MLO mammogram of the right breast. Patient age 43.
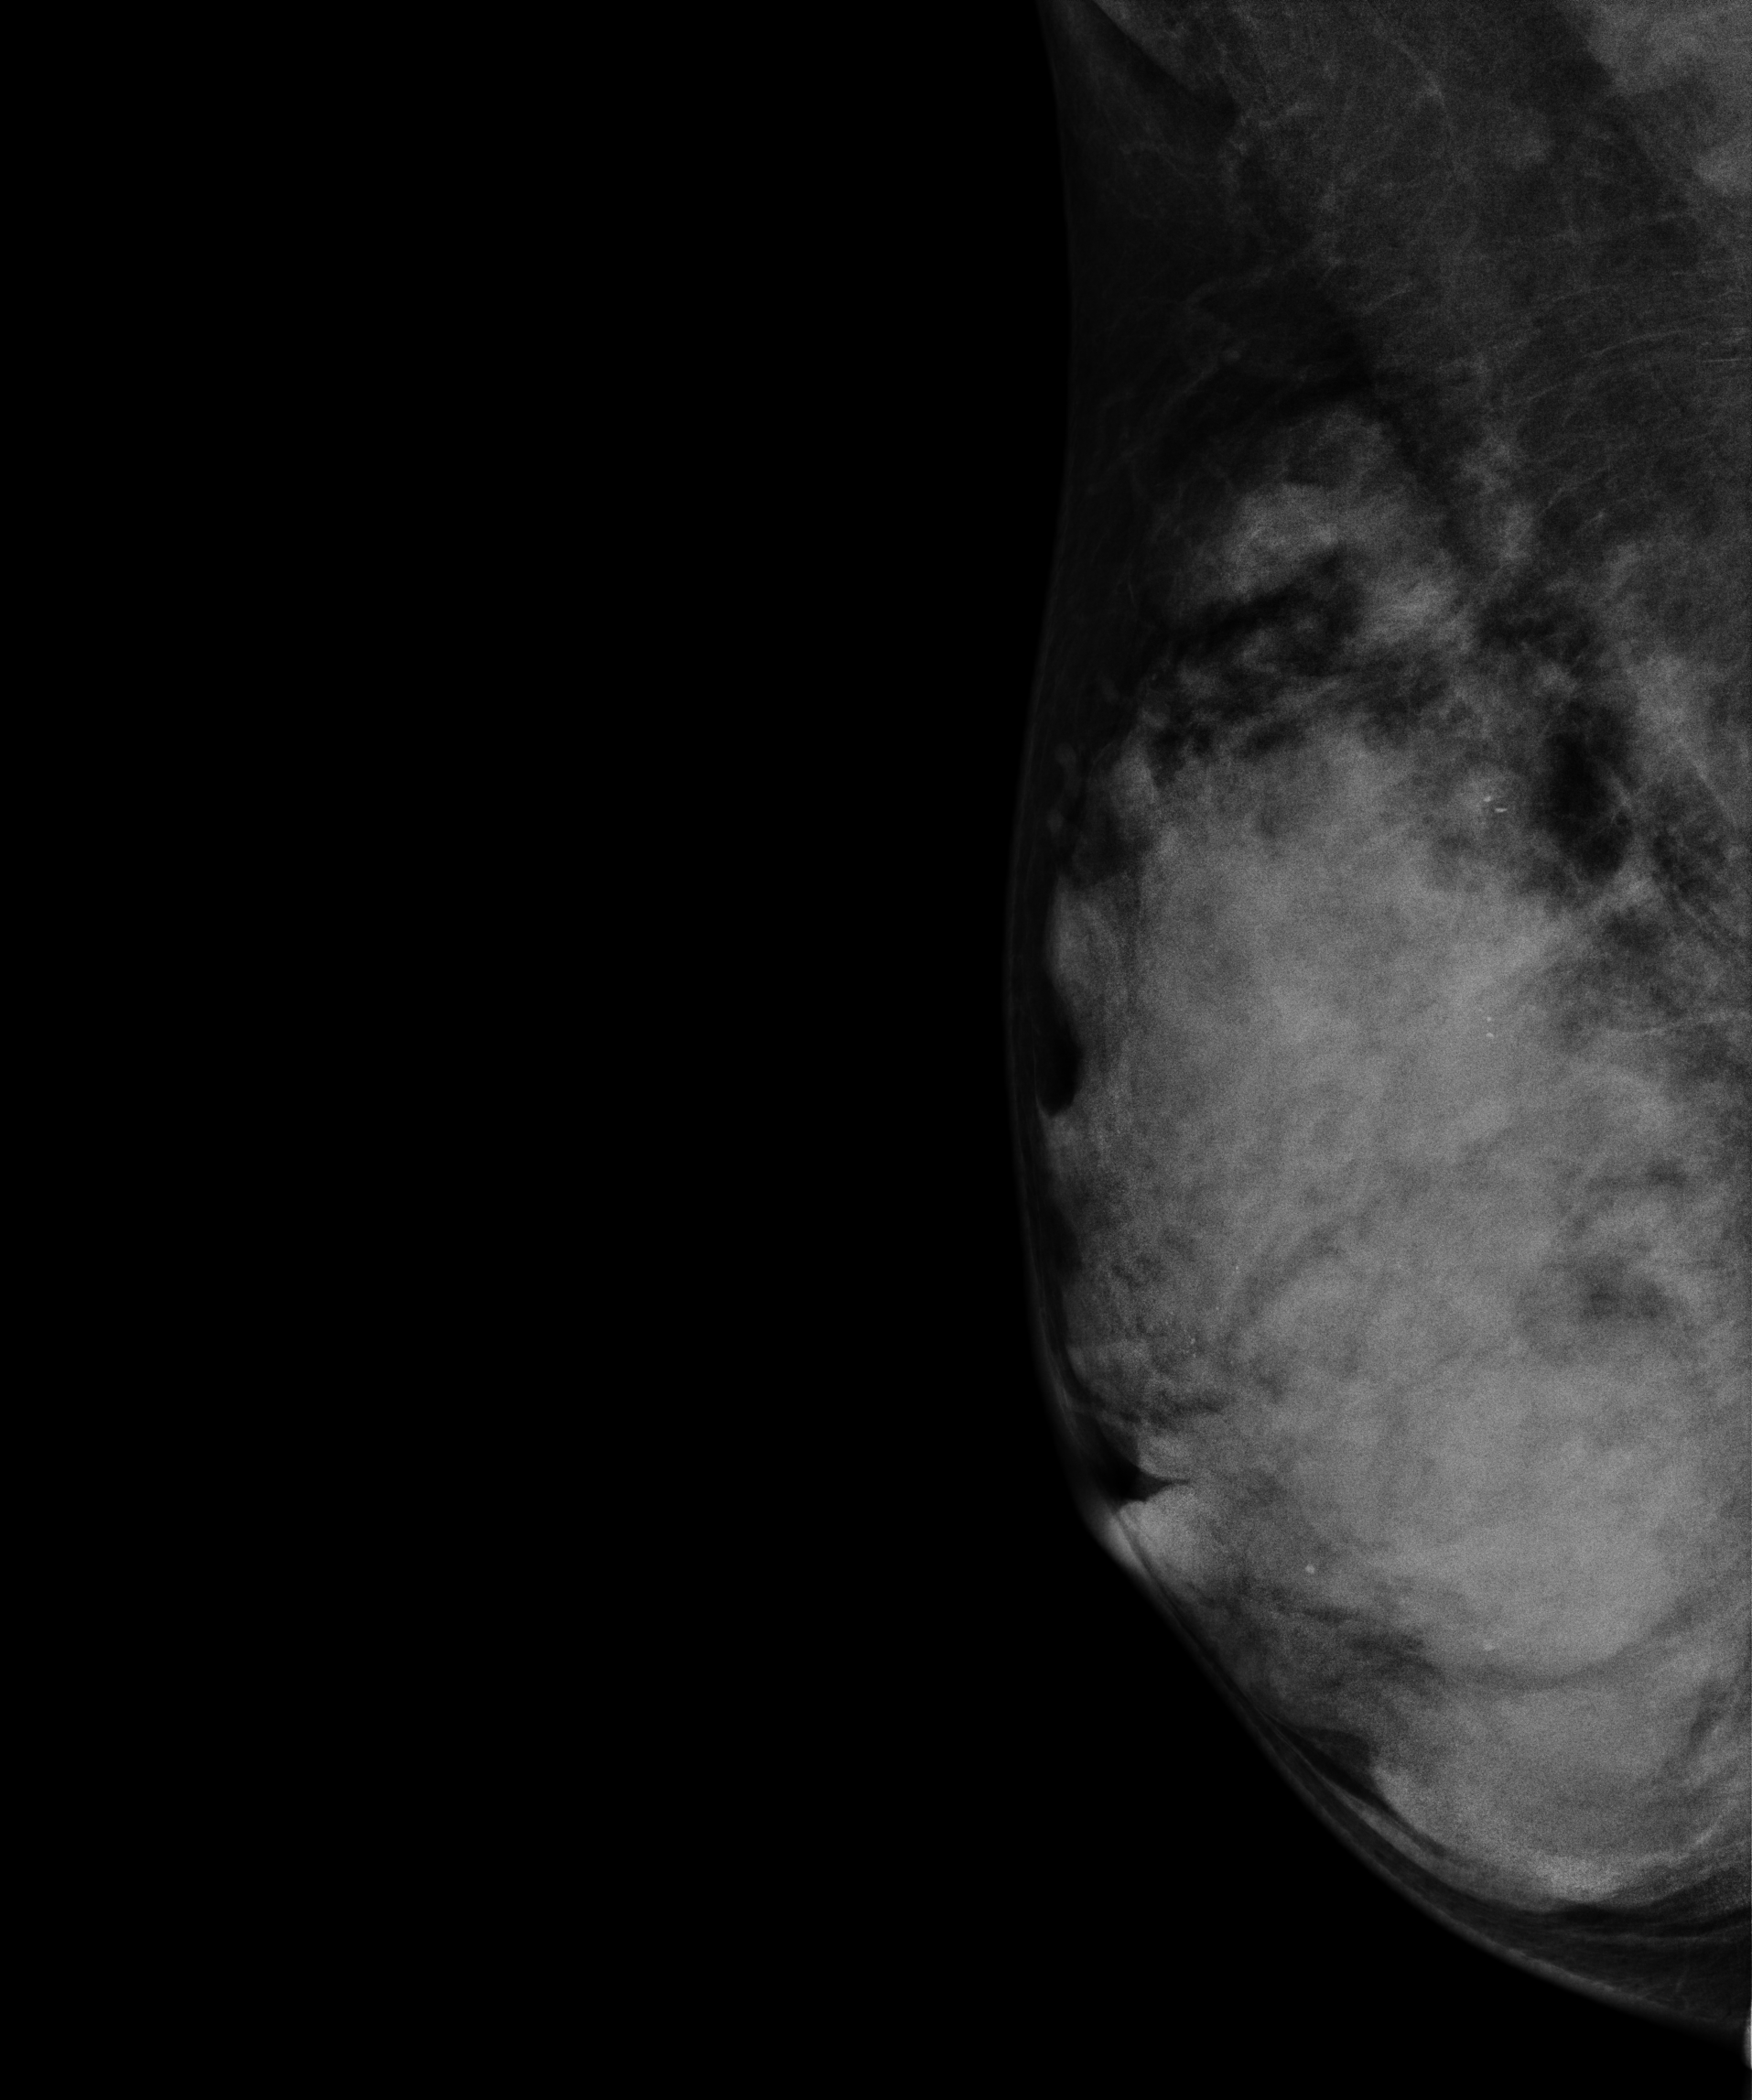
This breast has a mass, histologically confirmed benign.